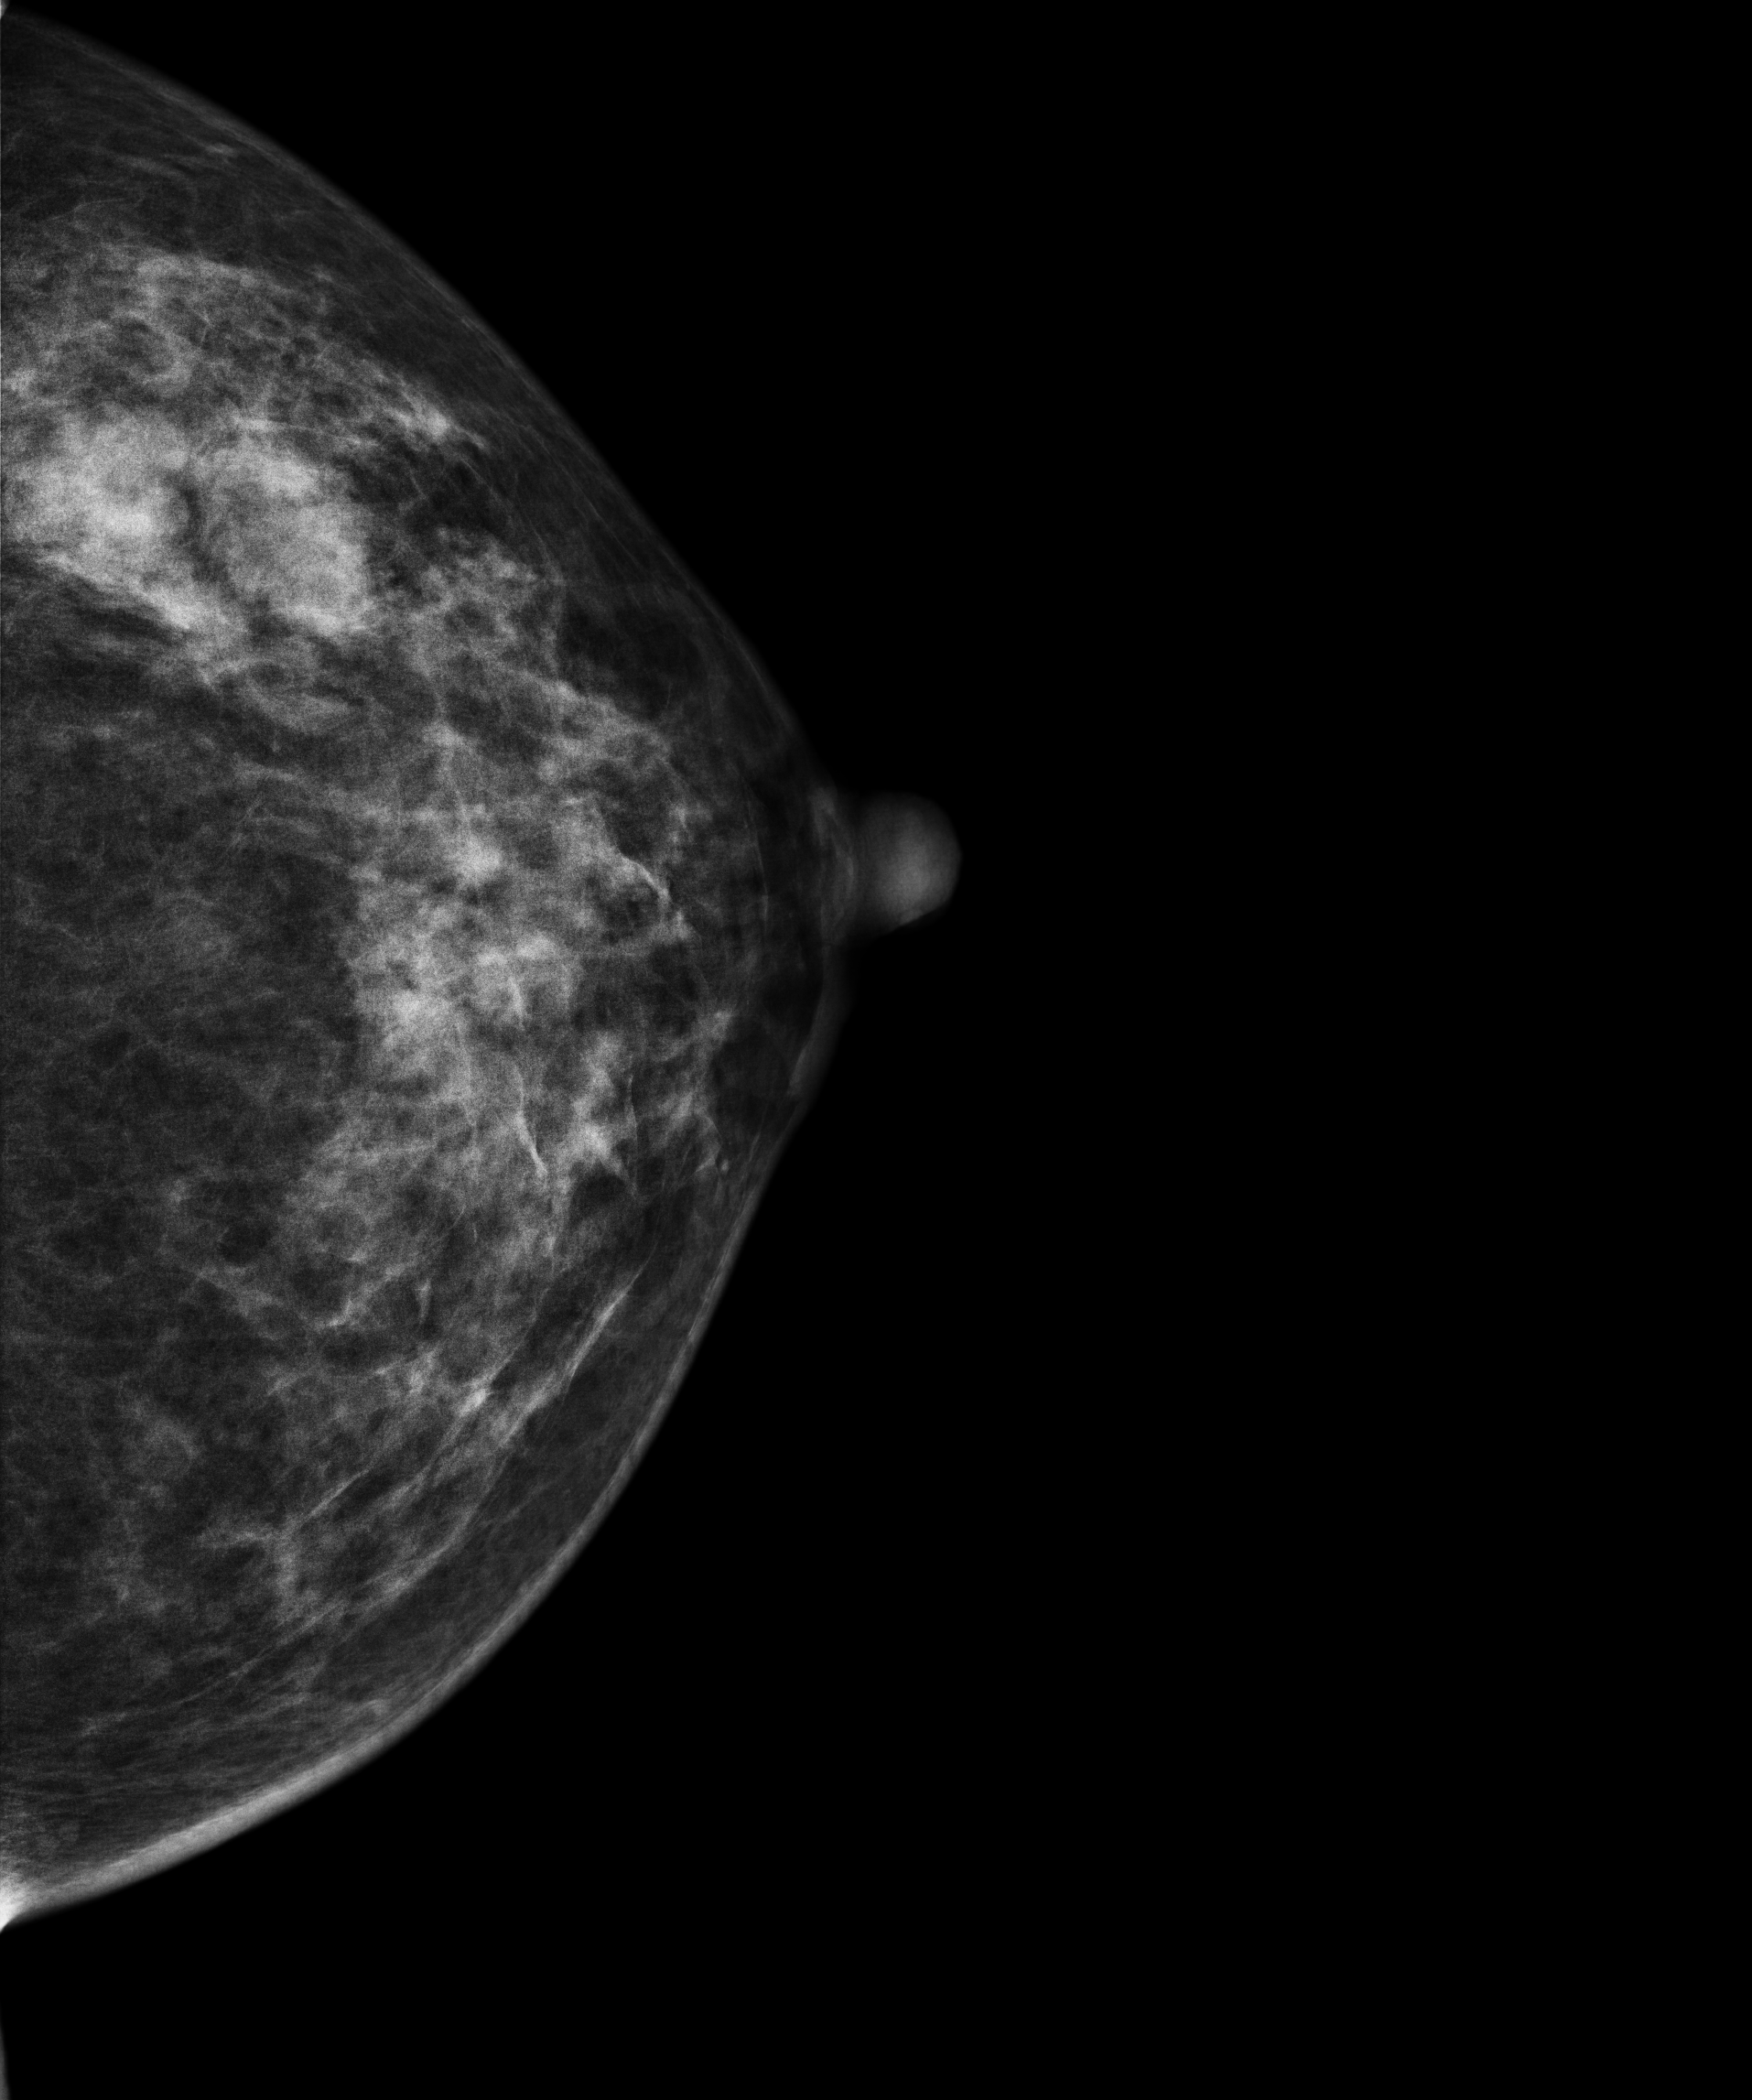
Digital mammography. Left breast, cranio-caudal projection. 49-year-old patient.
This breast has a mass, histologically confirmed malignant. Molecular subtype: luminal A.